Right-breast mammogram, MLO. Patient age 53.
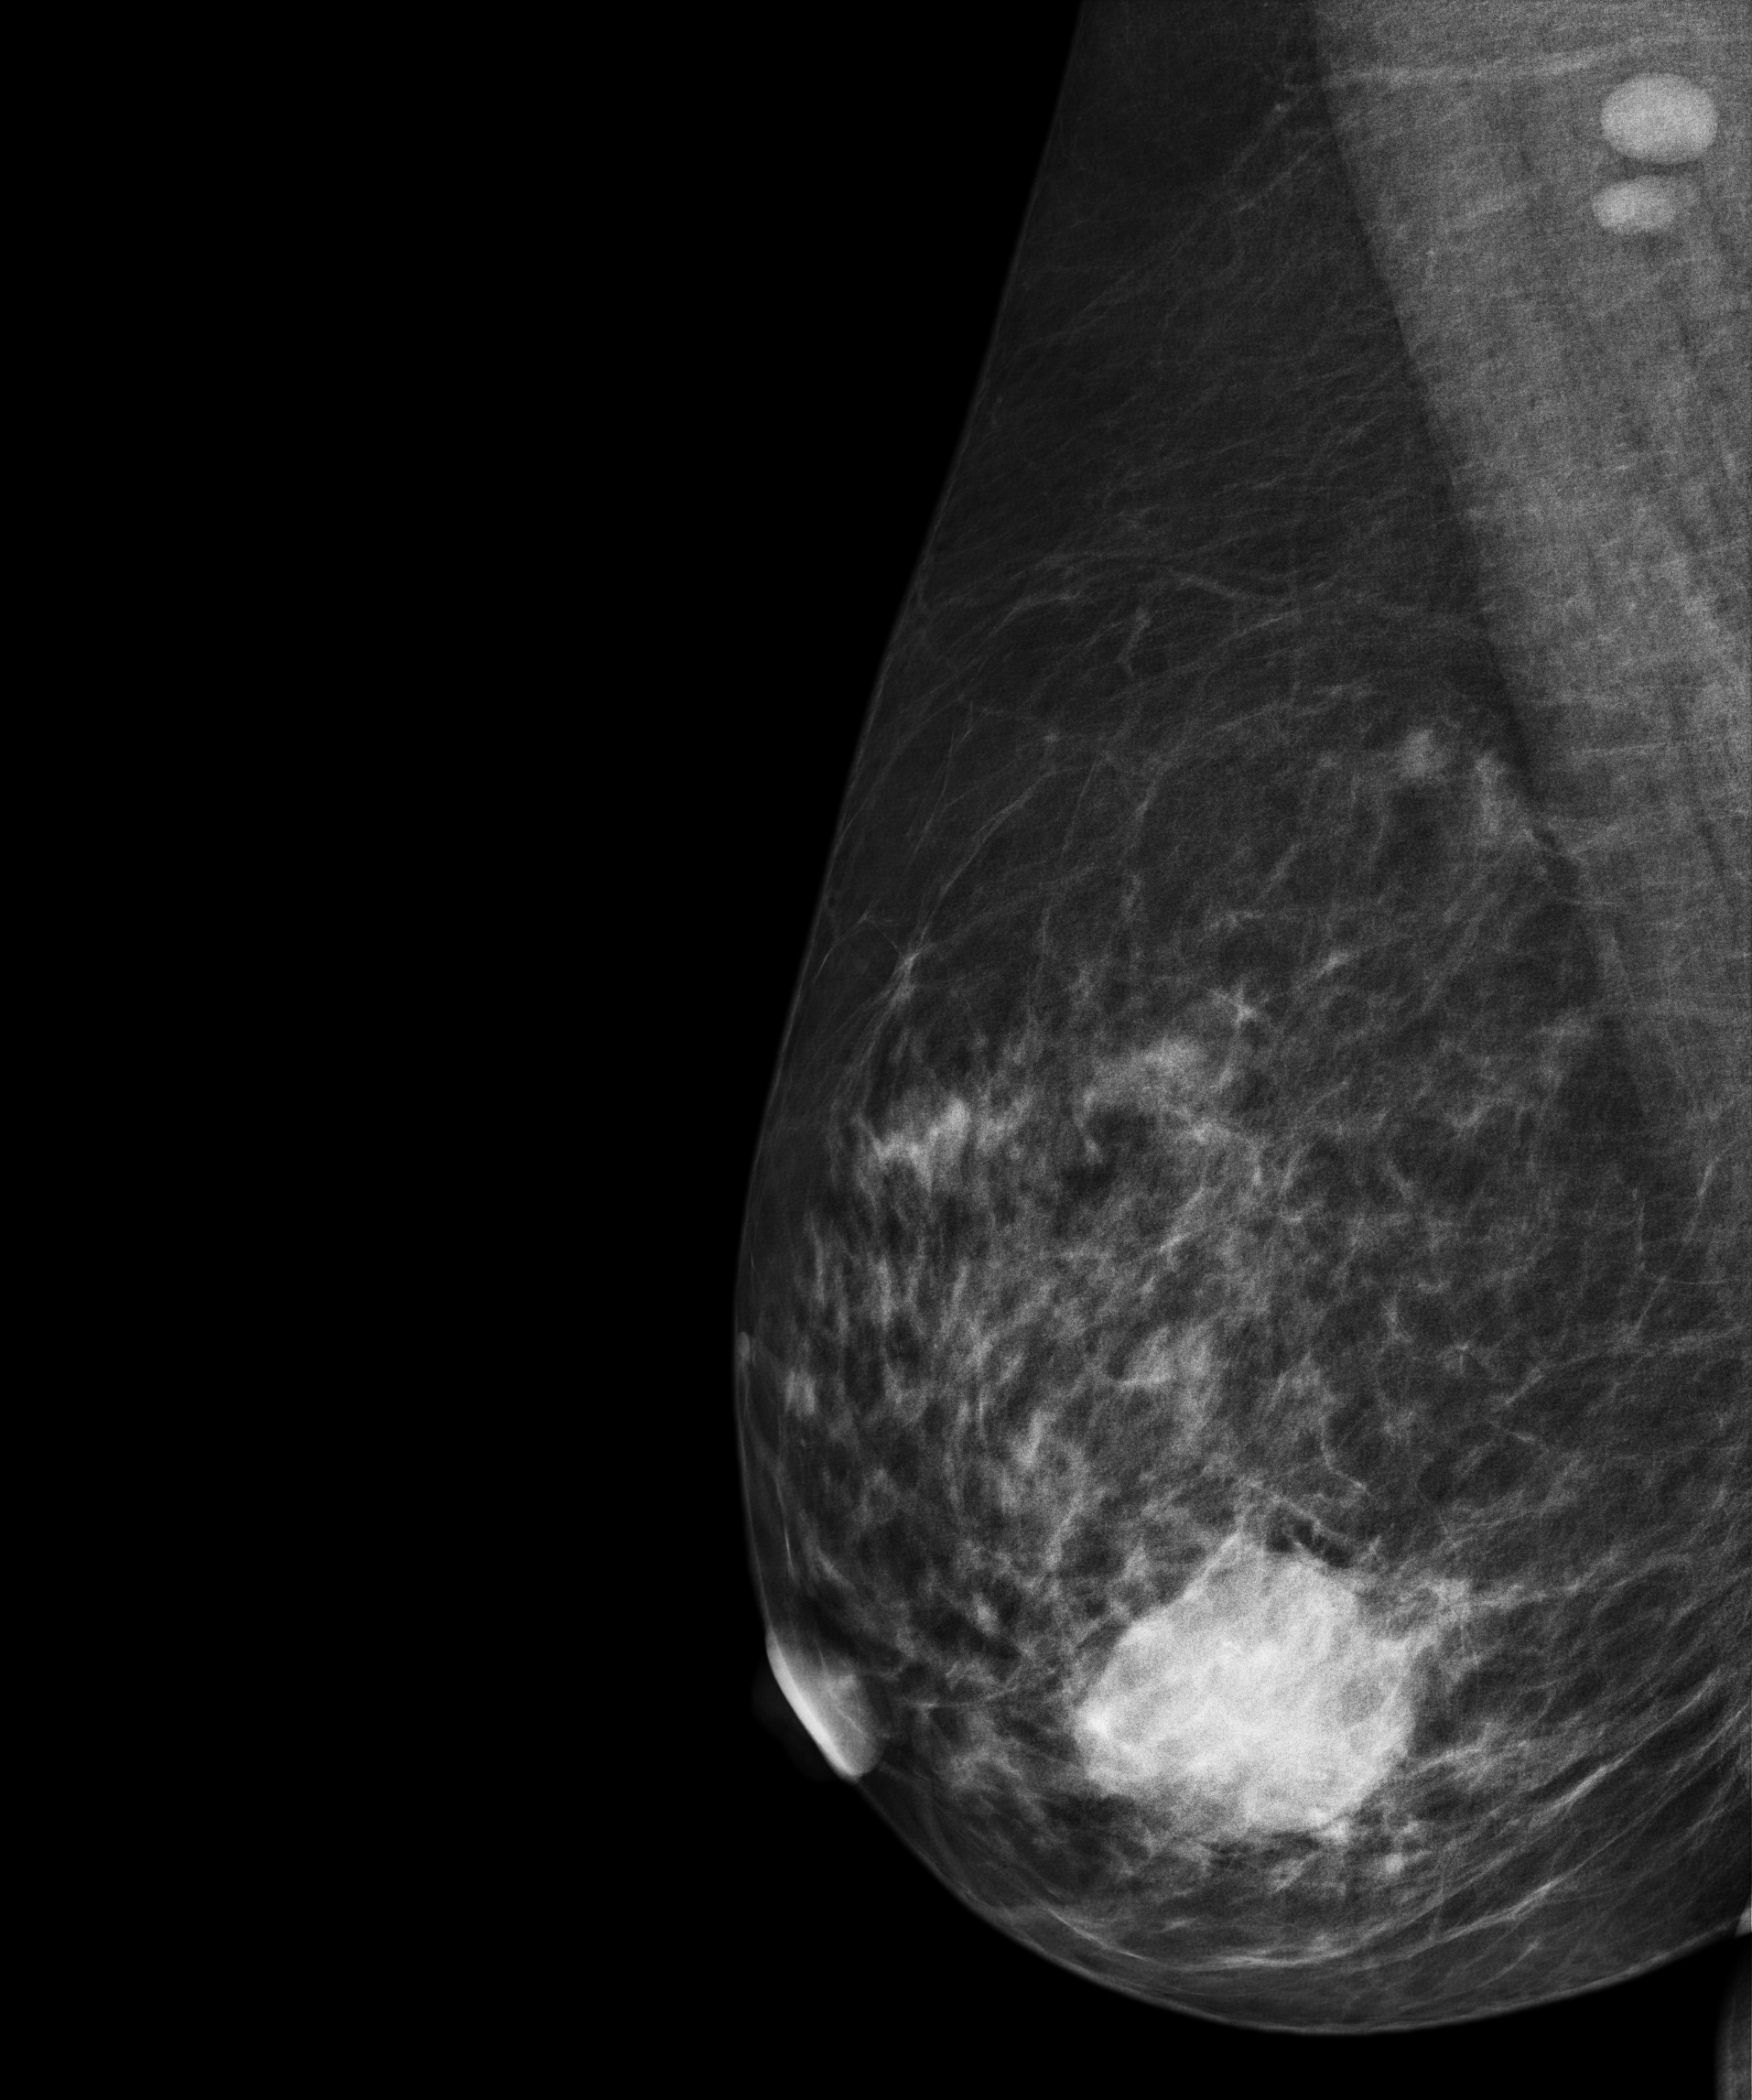
This breast has a mass, biopsy-proven malignant.